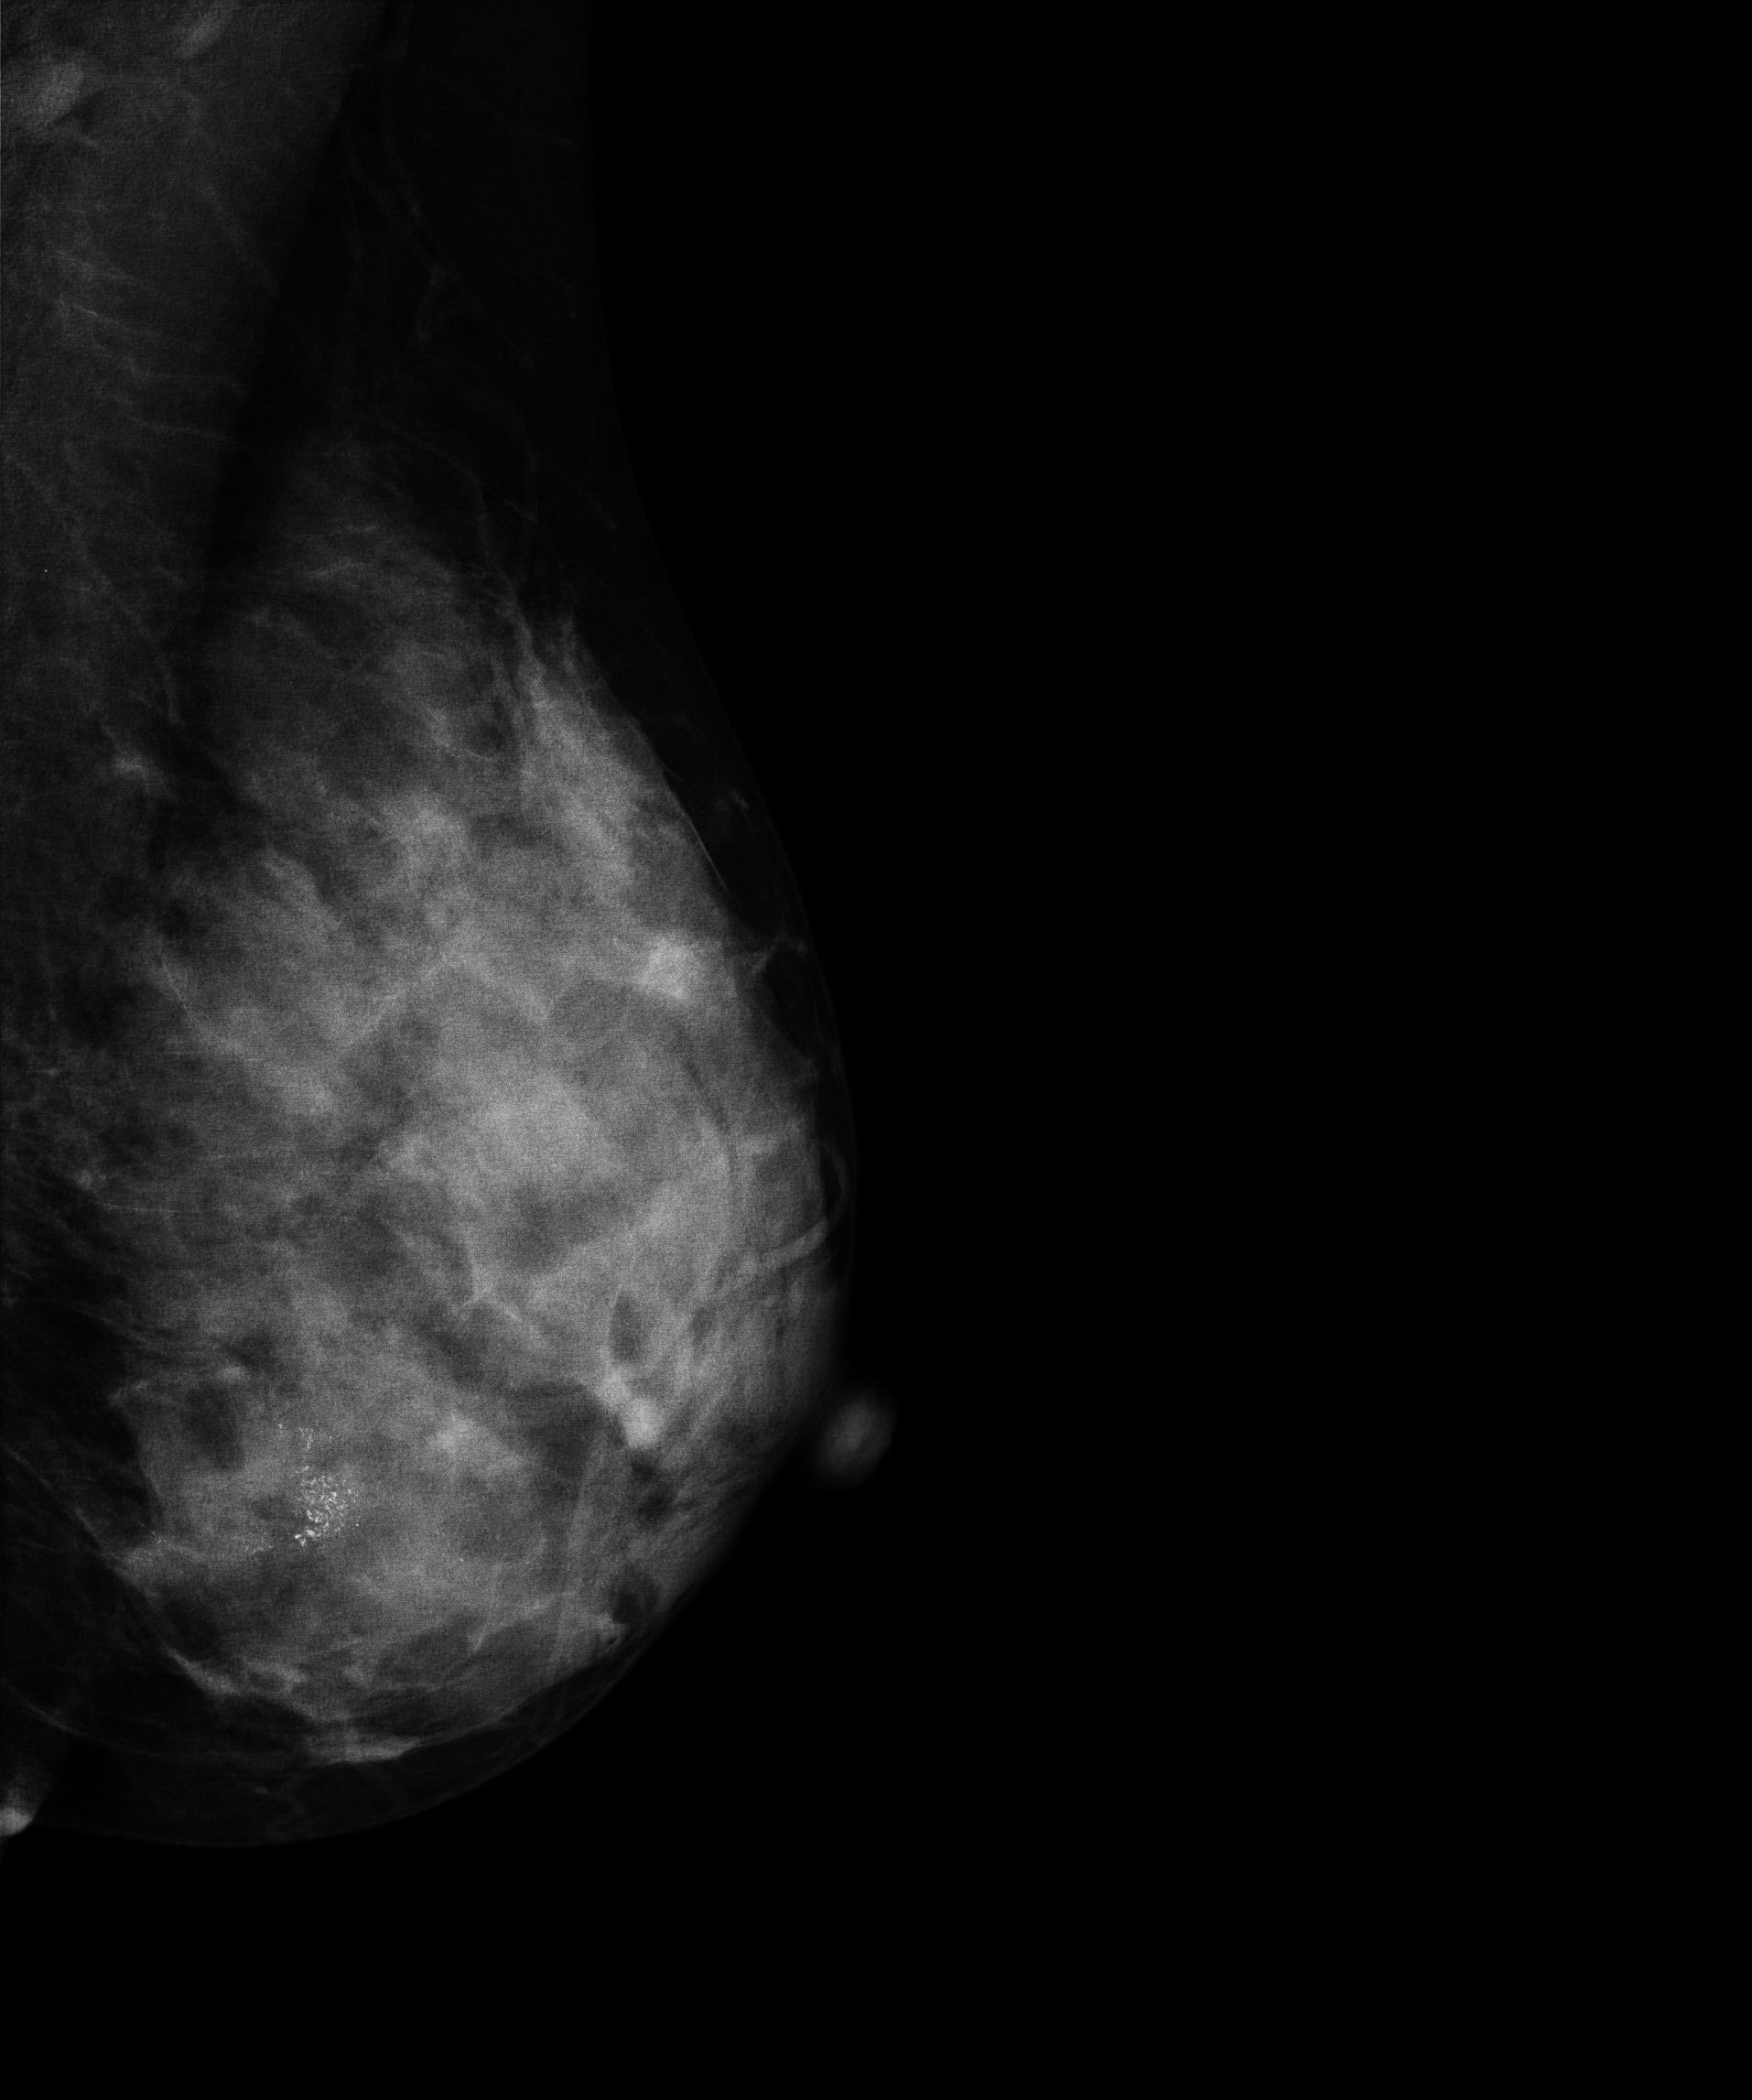
MLO mammogram of the left breast. 45 y/o patient.
This breast has calcifications, pathology-confirmed malignant.